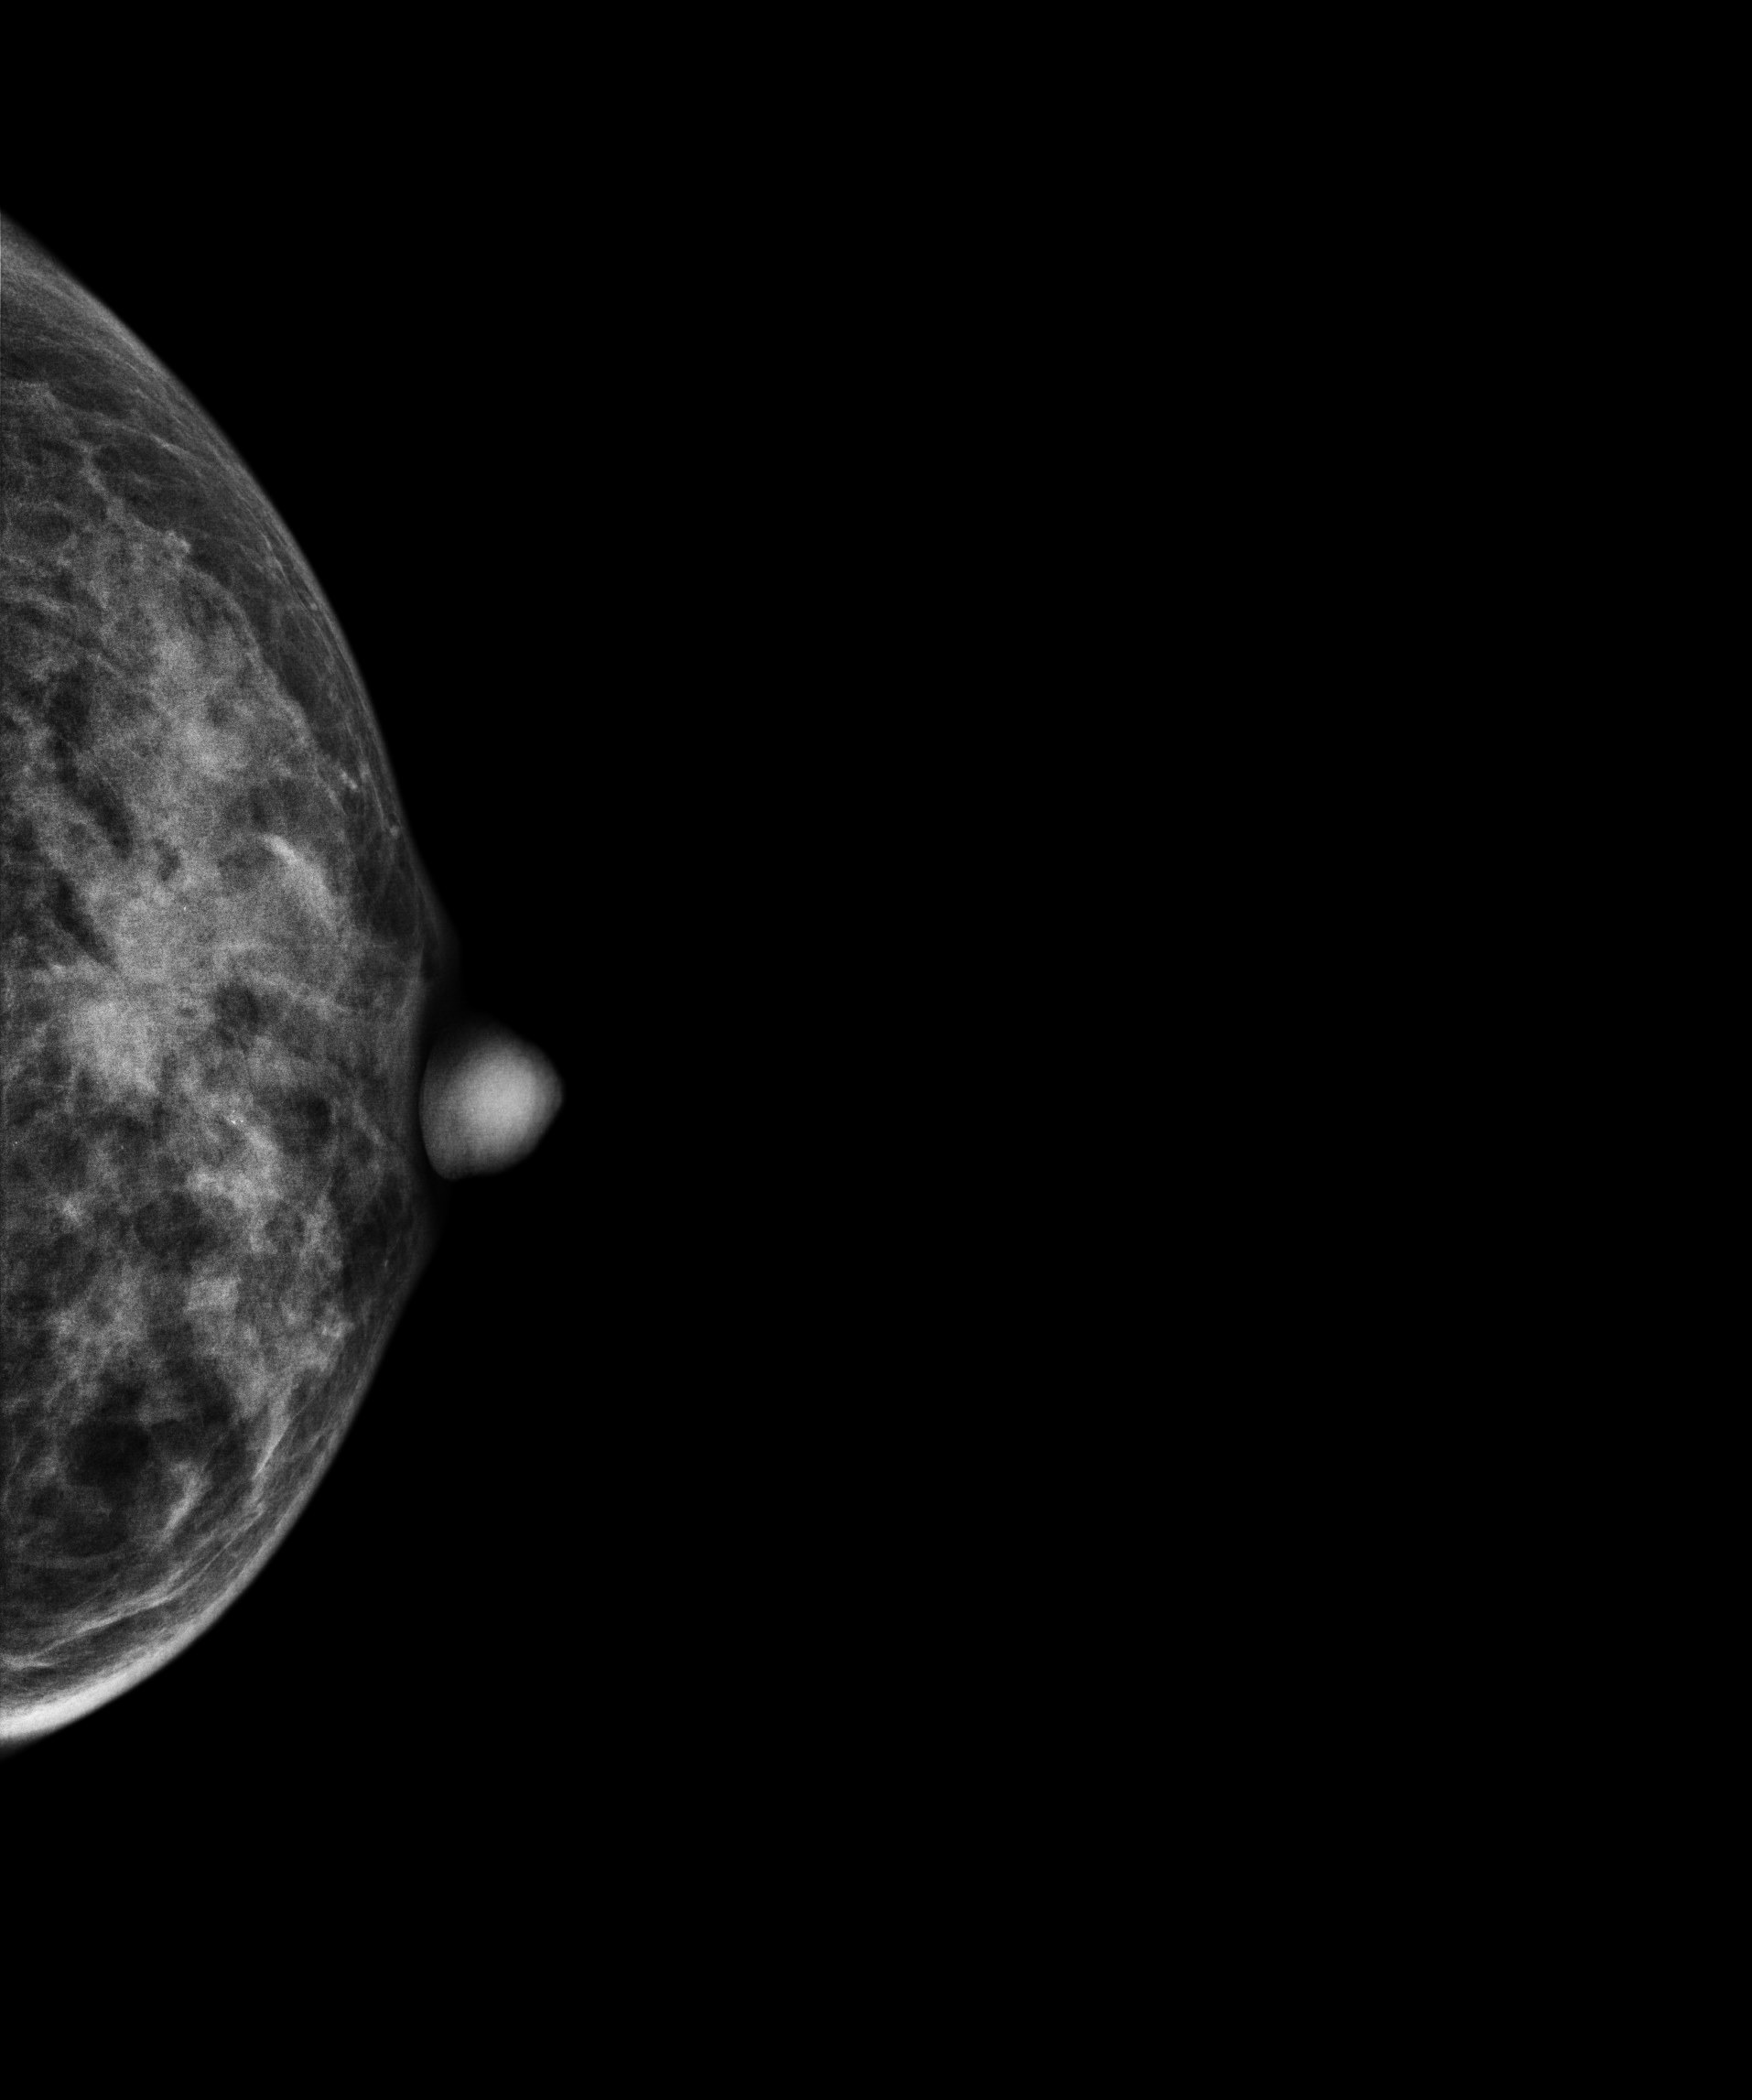
Mammogram — left cranio-caudal. Patient age 34.
This breast has a mass, pathology-confirmed malignant.